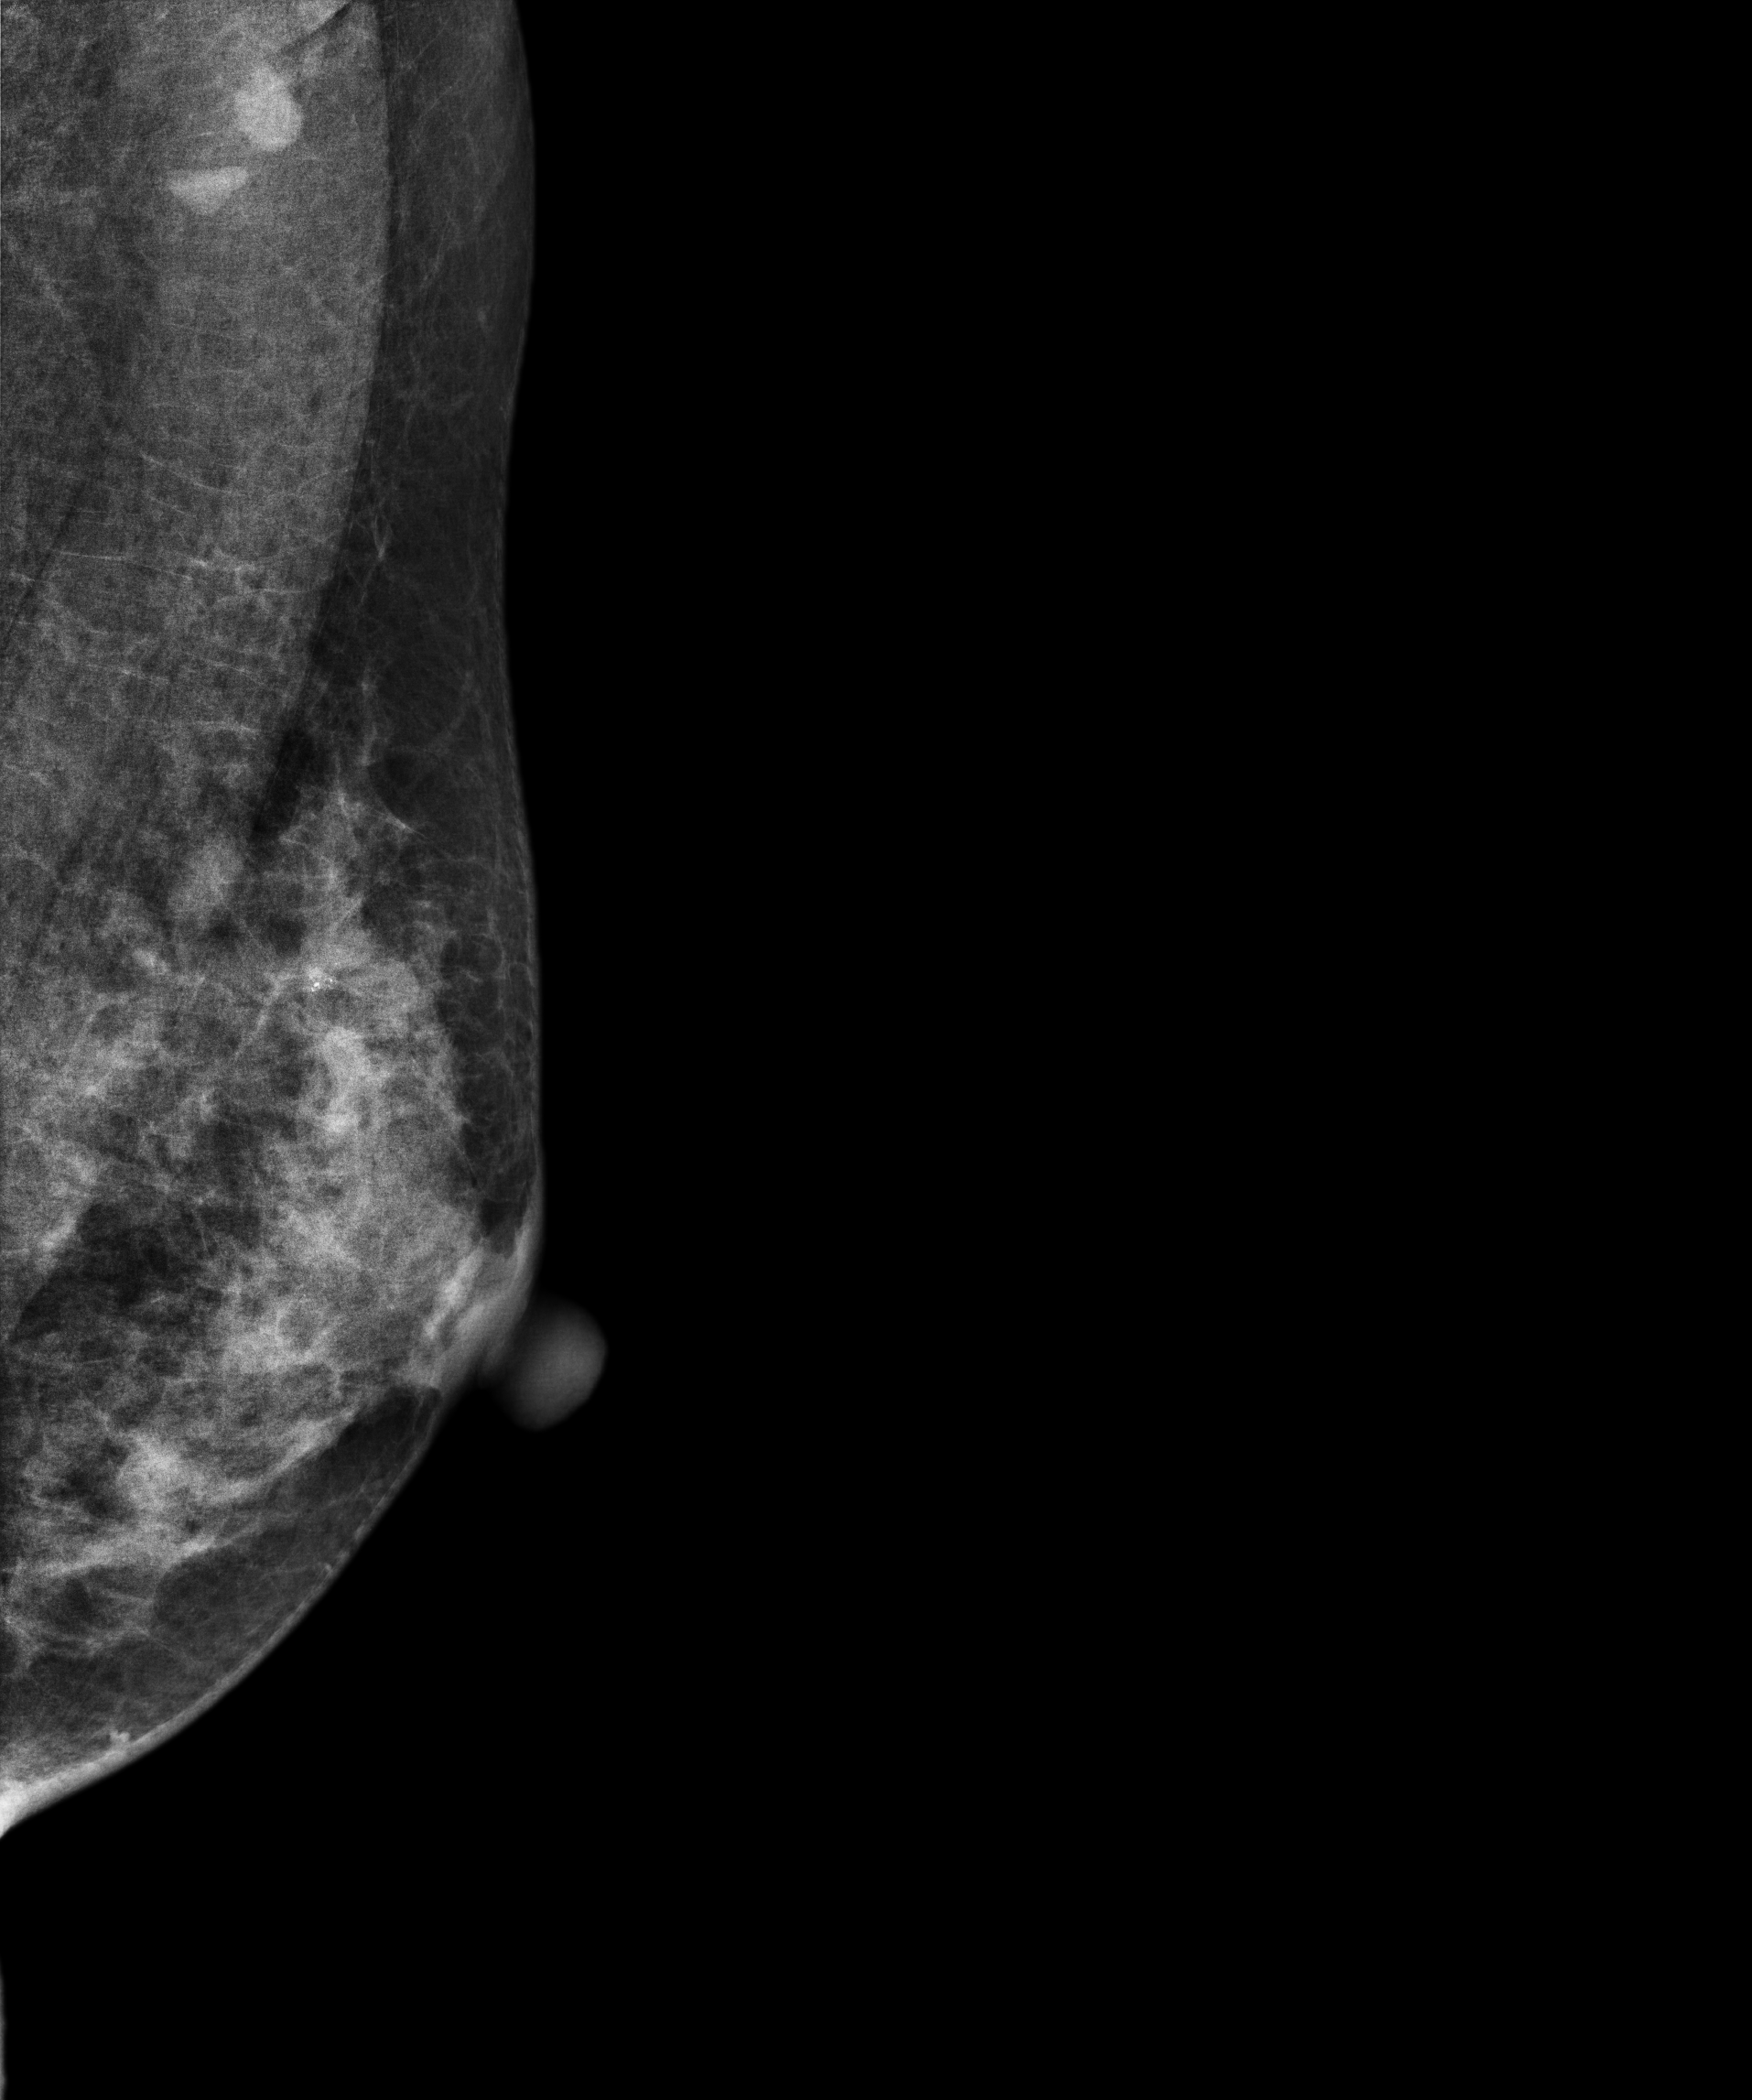
Mammogram — left MLO. Patient age 44.
This breast has calcifications, histologically confirmed malignant. Molecular subtype: luminal B.